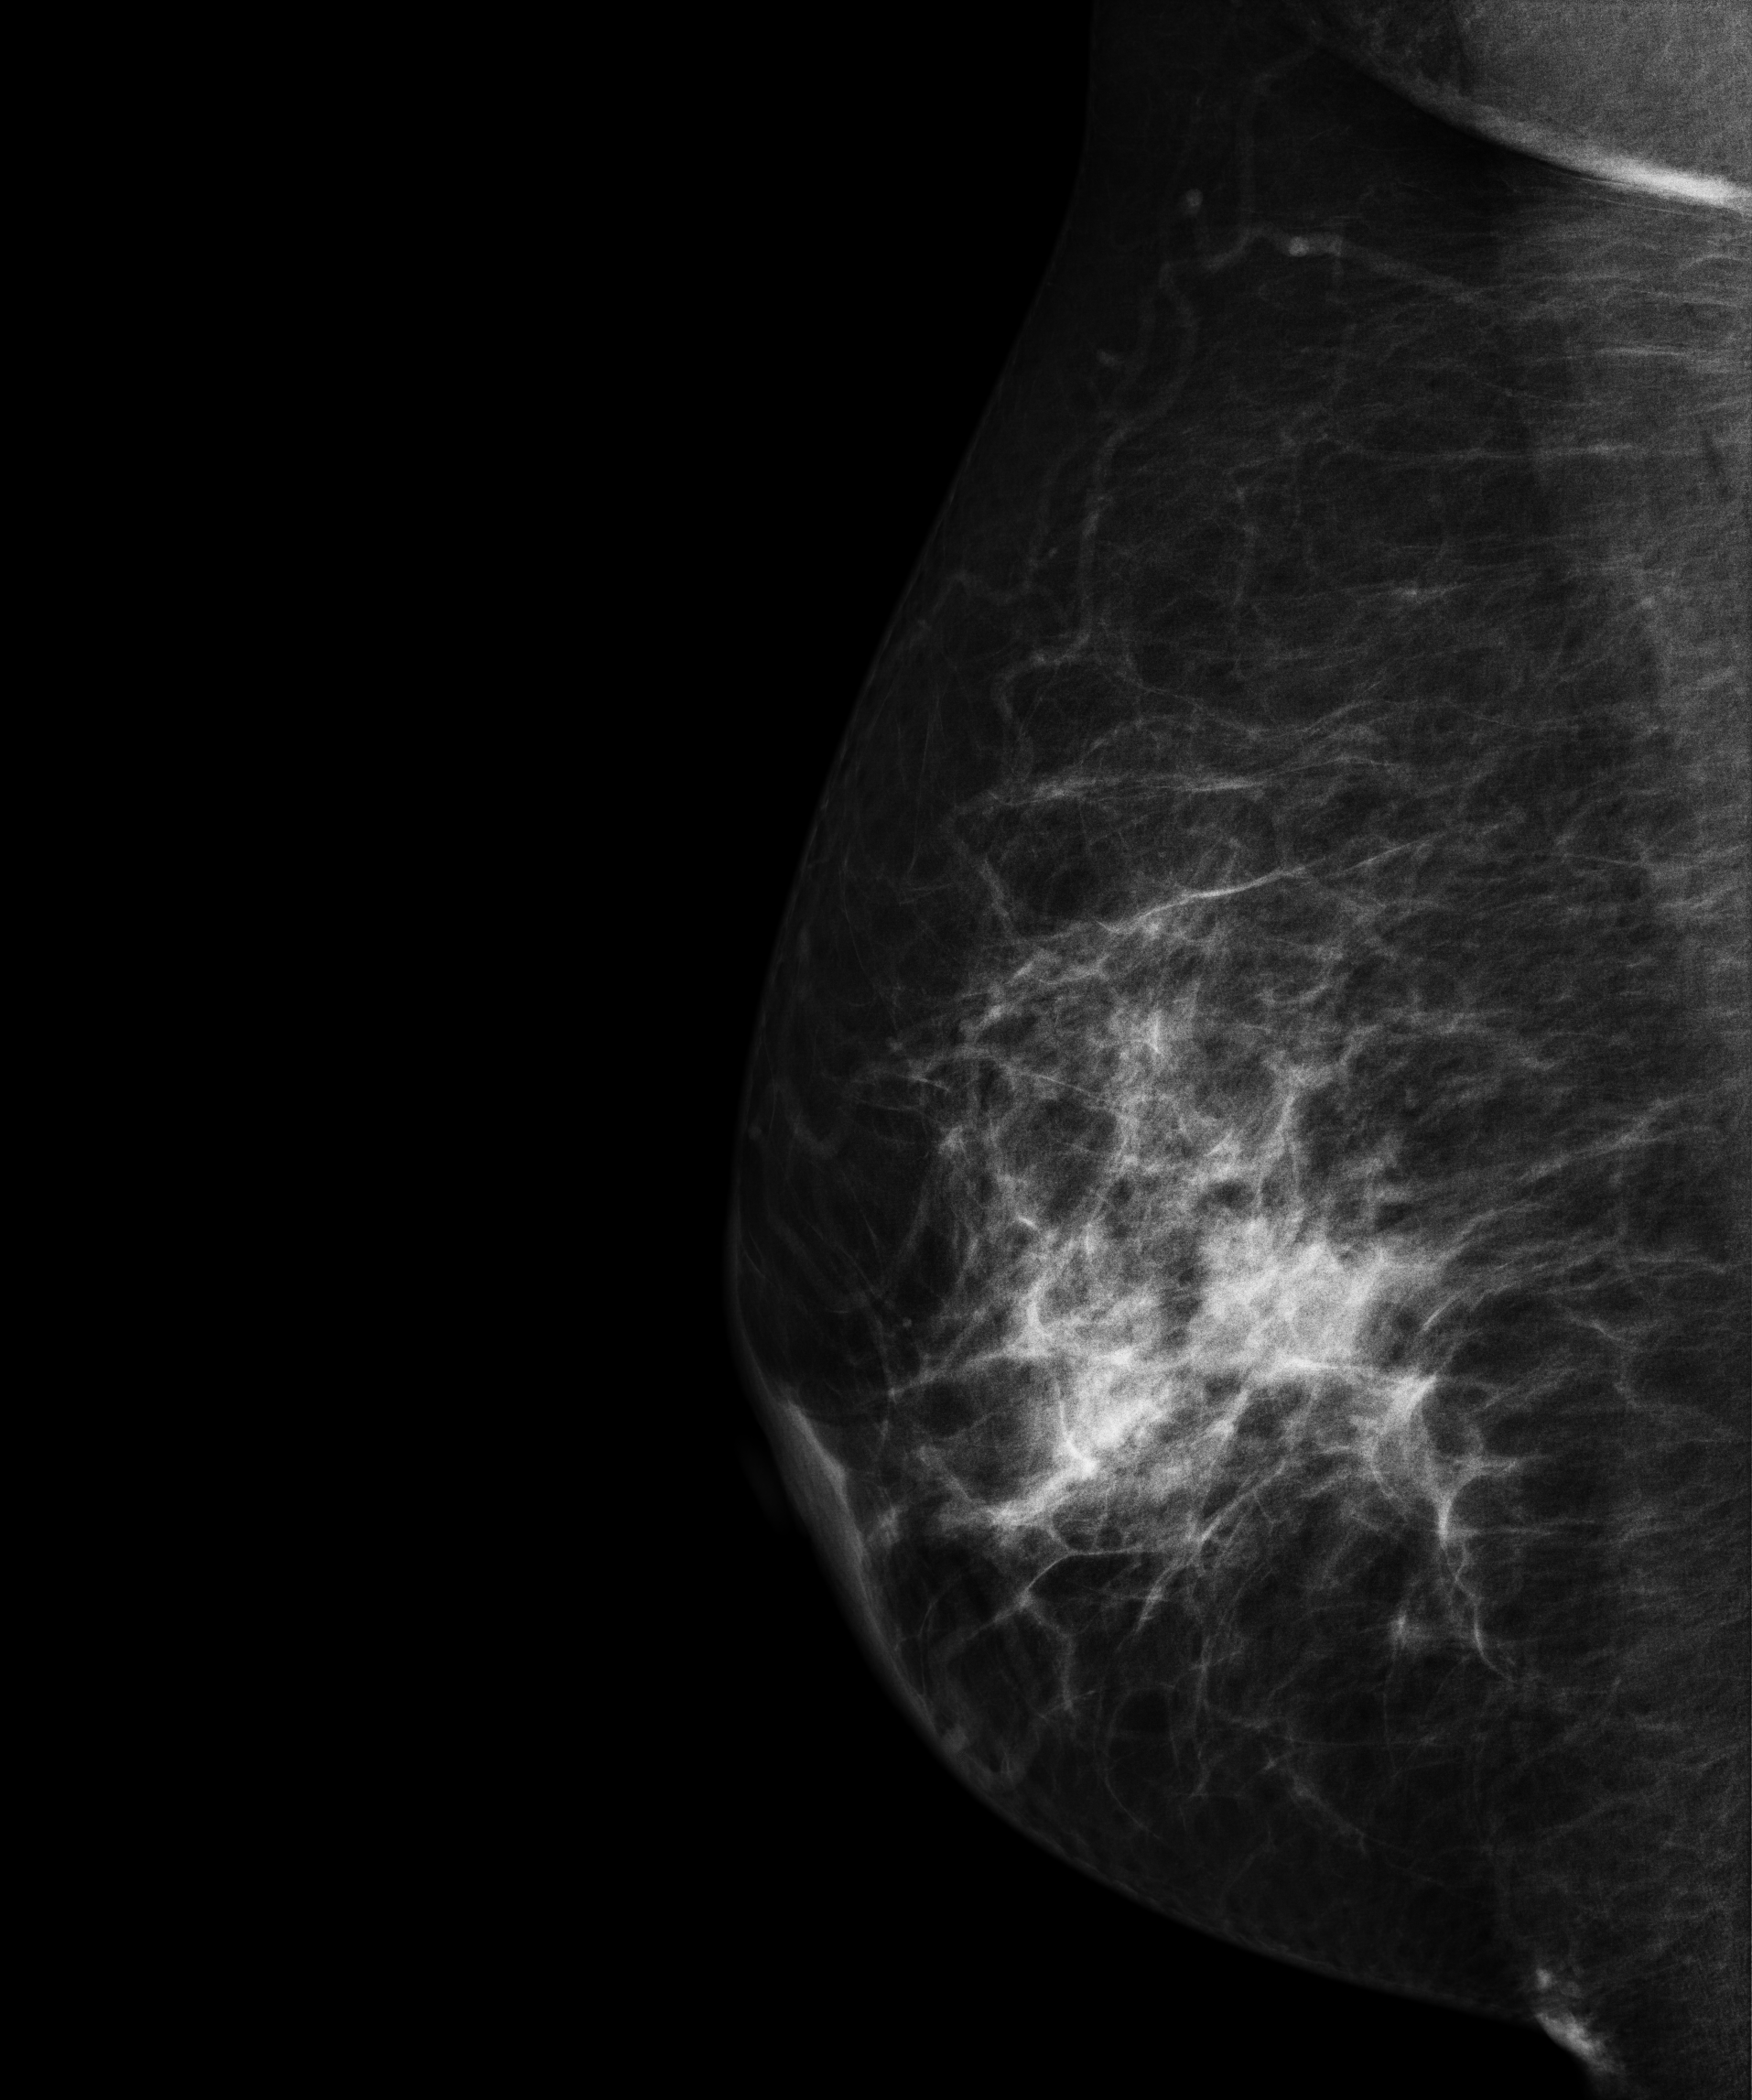
Digital mammography. Right breast, MLO projection. 60-year-old patient.
This breast has a mass, biopsy-confirmed malignant. Molecular subtype: triple-negative.